Medio-lateral oblique mammogram of the right breast. 39-year-old patient.
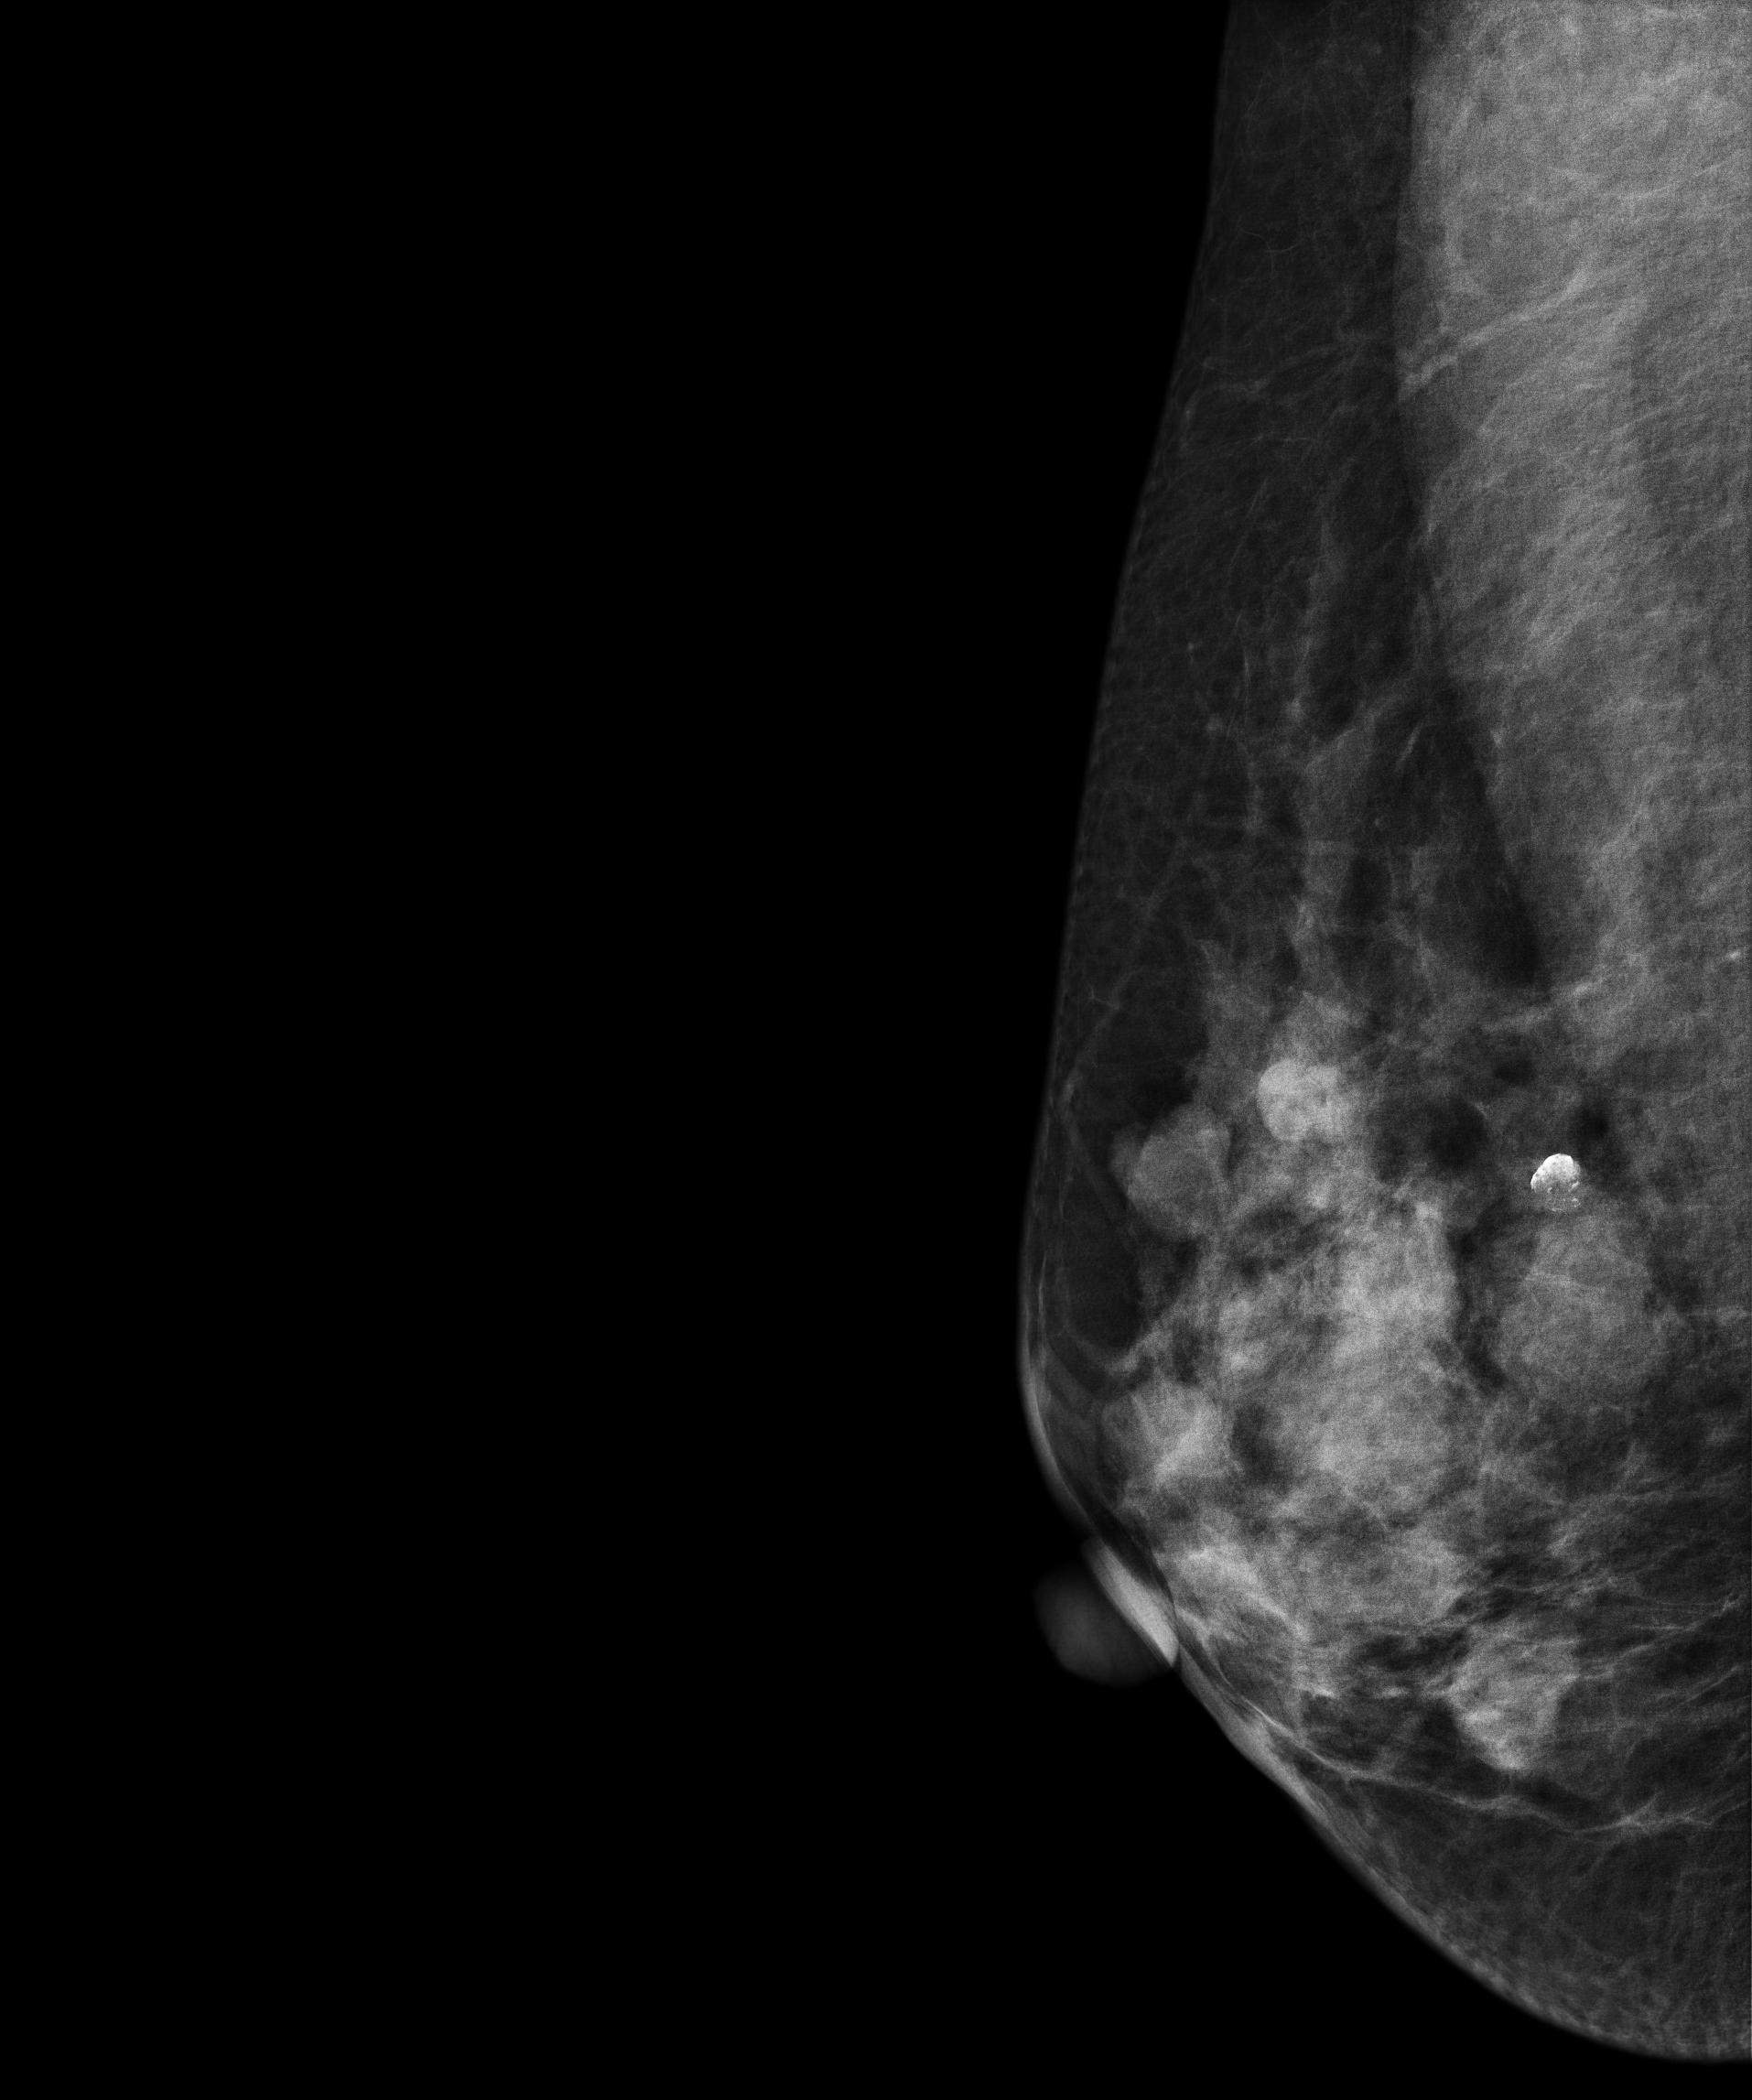
This breast has a mass and calcifications, histologically confirmed benign.